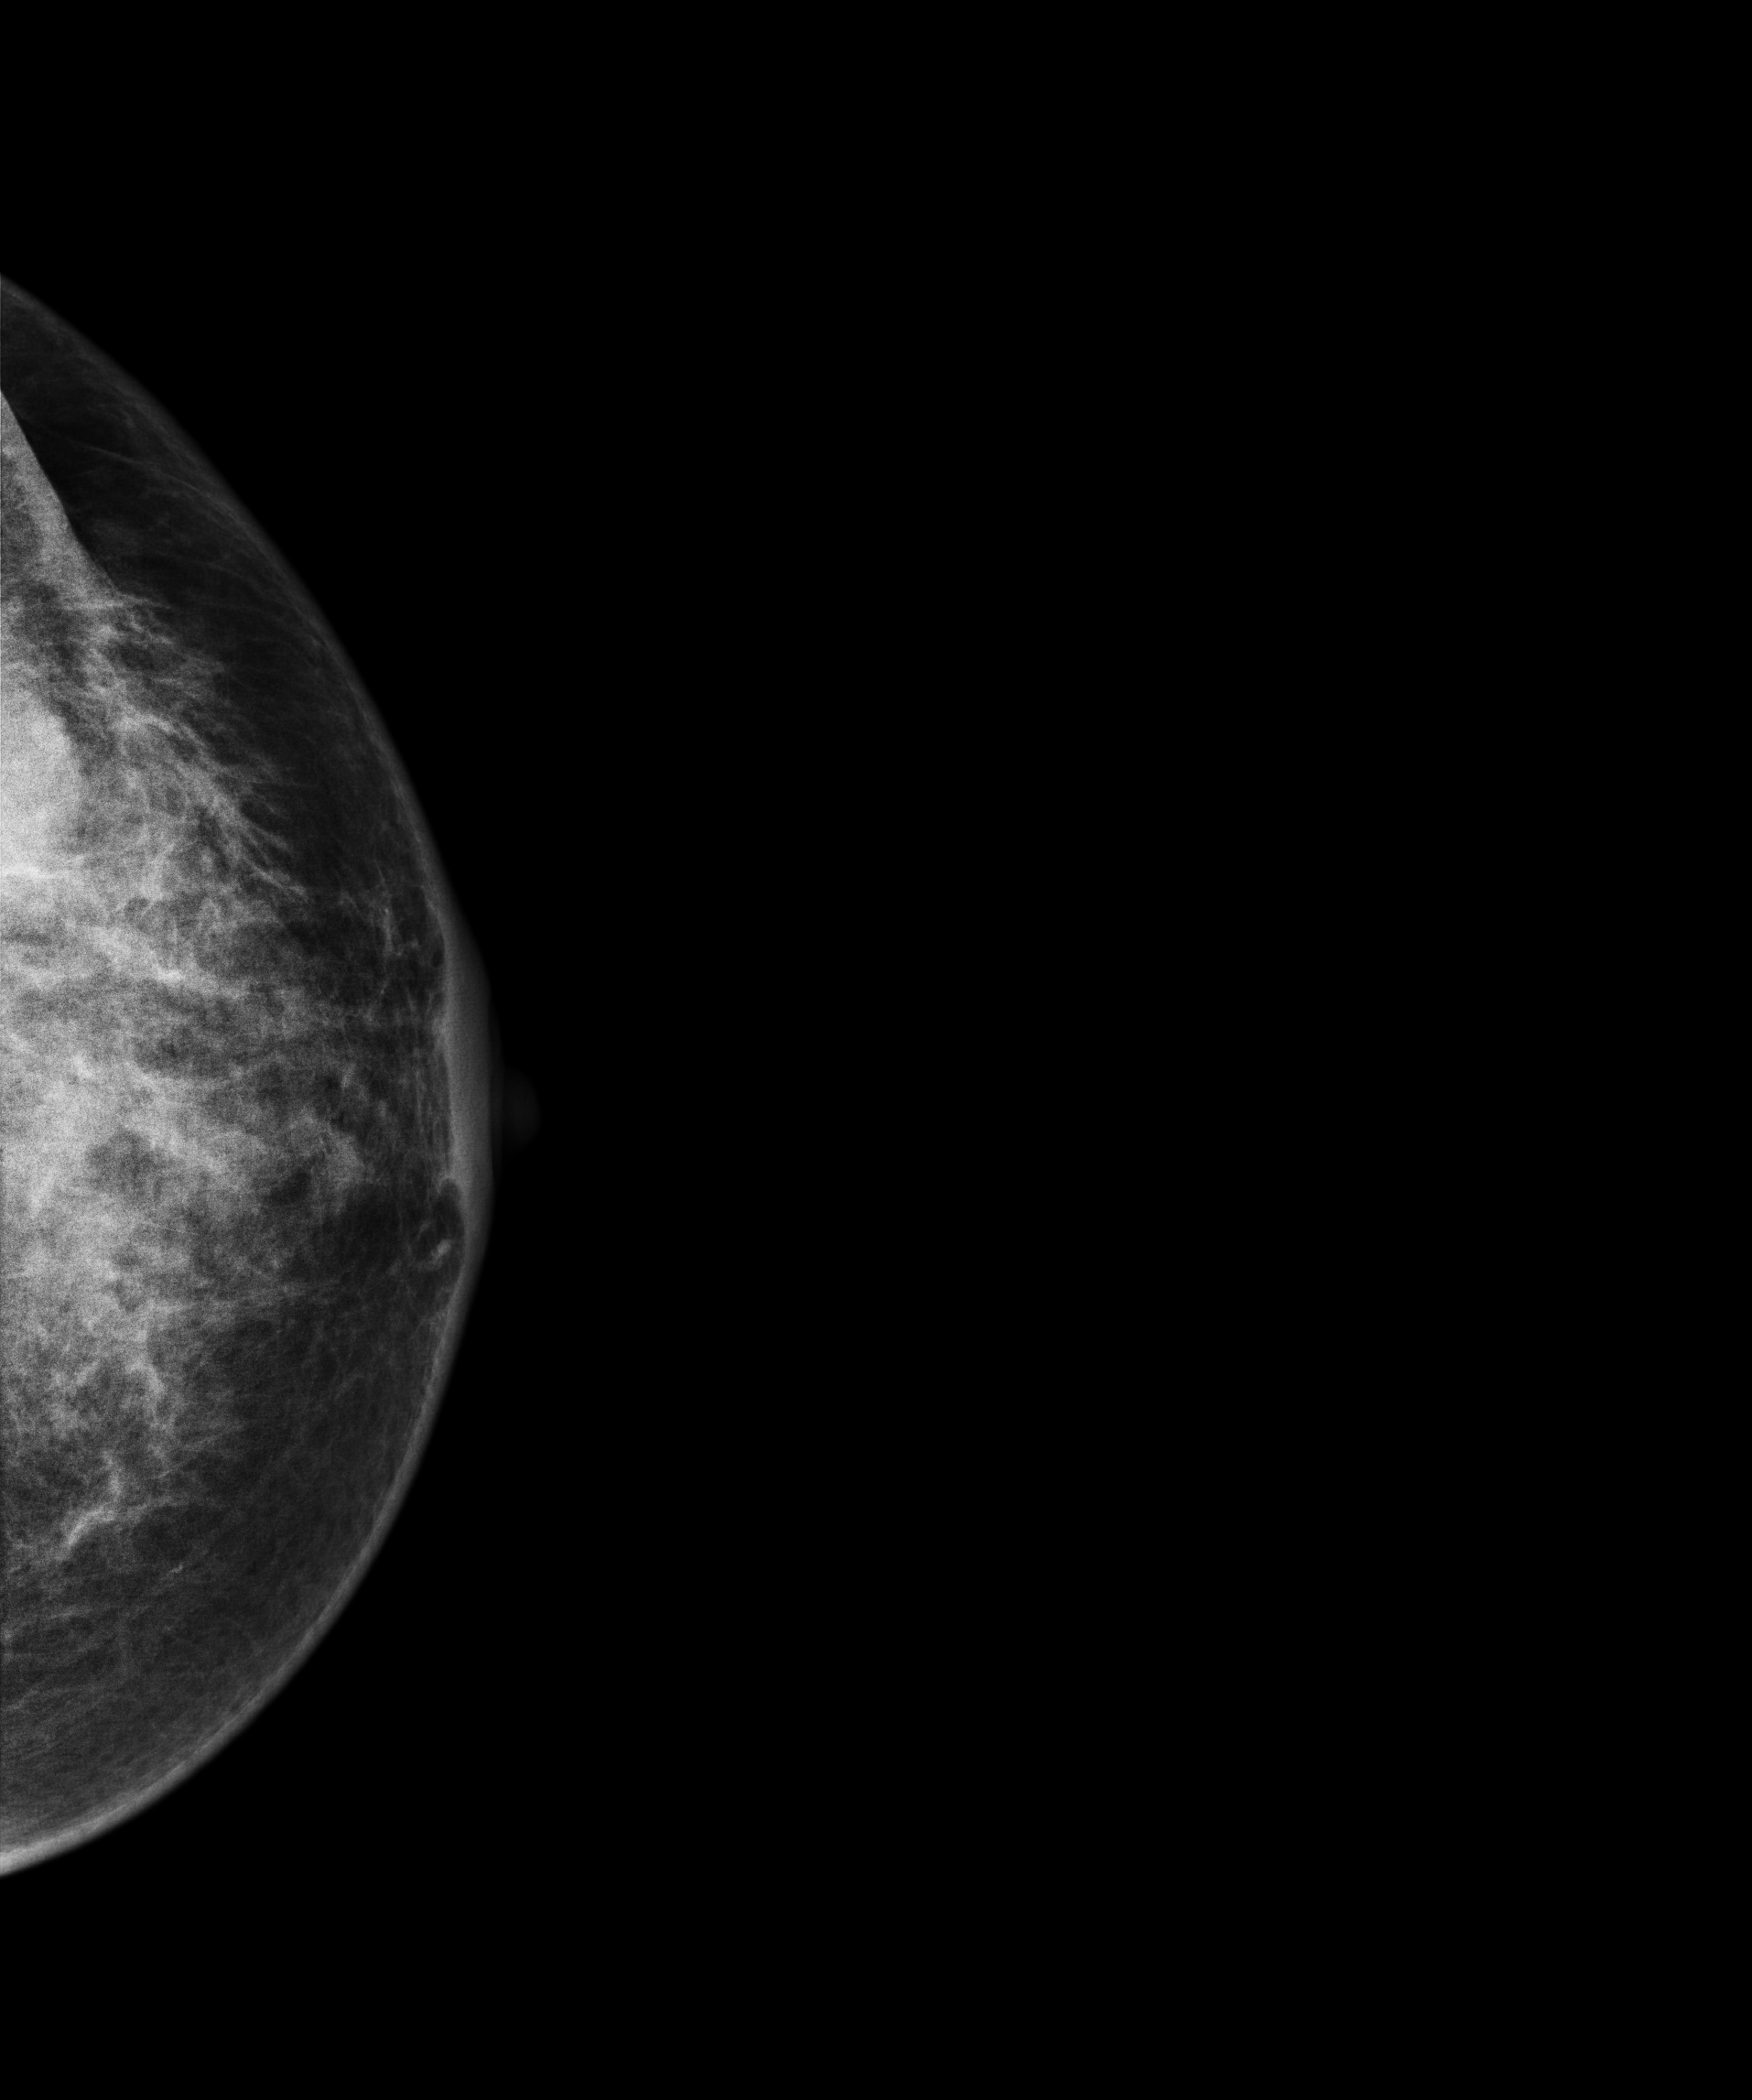
Cranio-caudal mammogram of the left breast. 57-year-old patient.
This breast has a mass, biopsy-confirmed malignant.